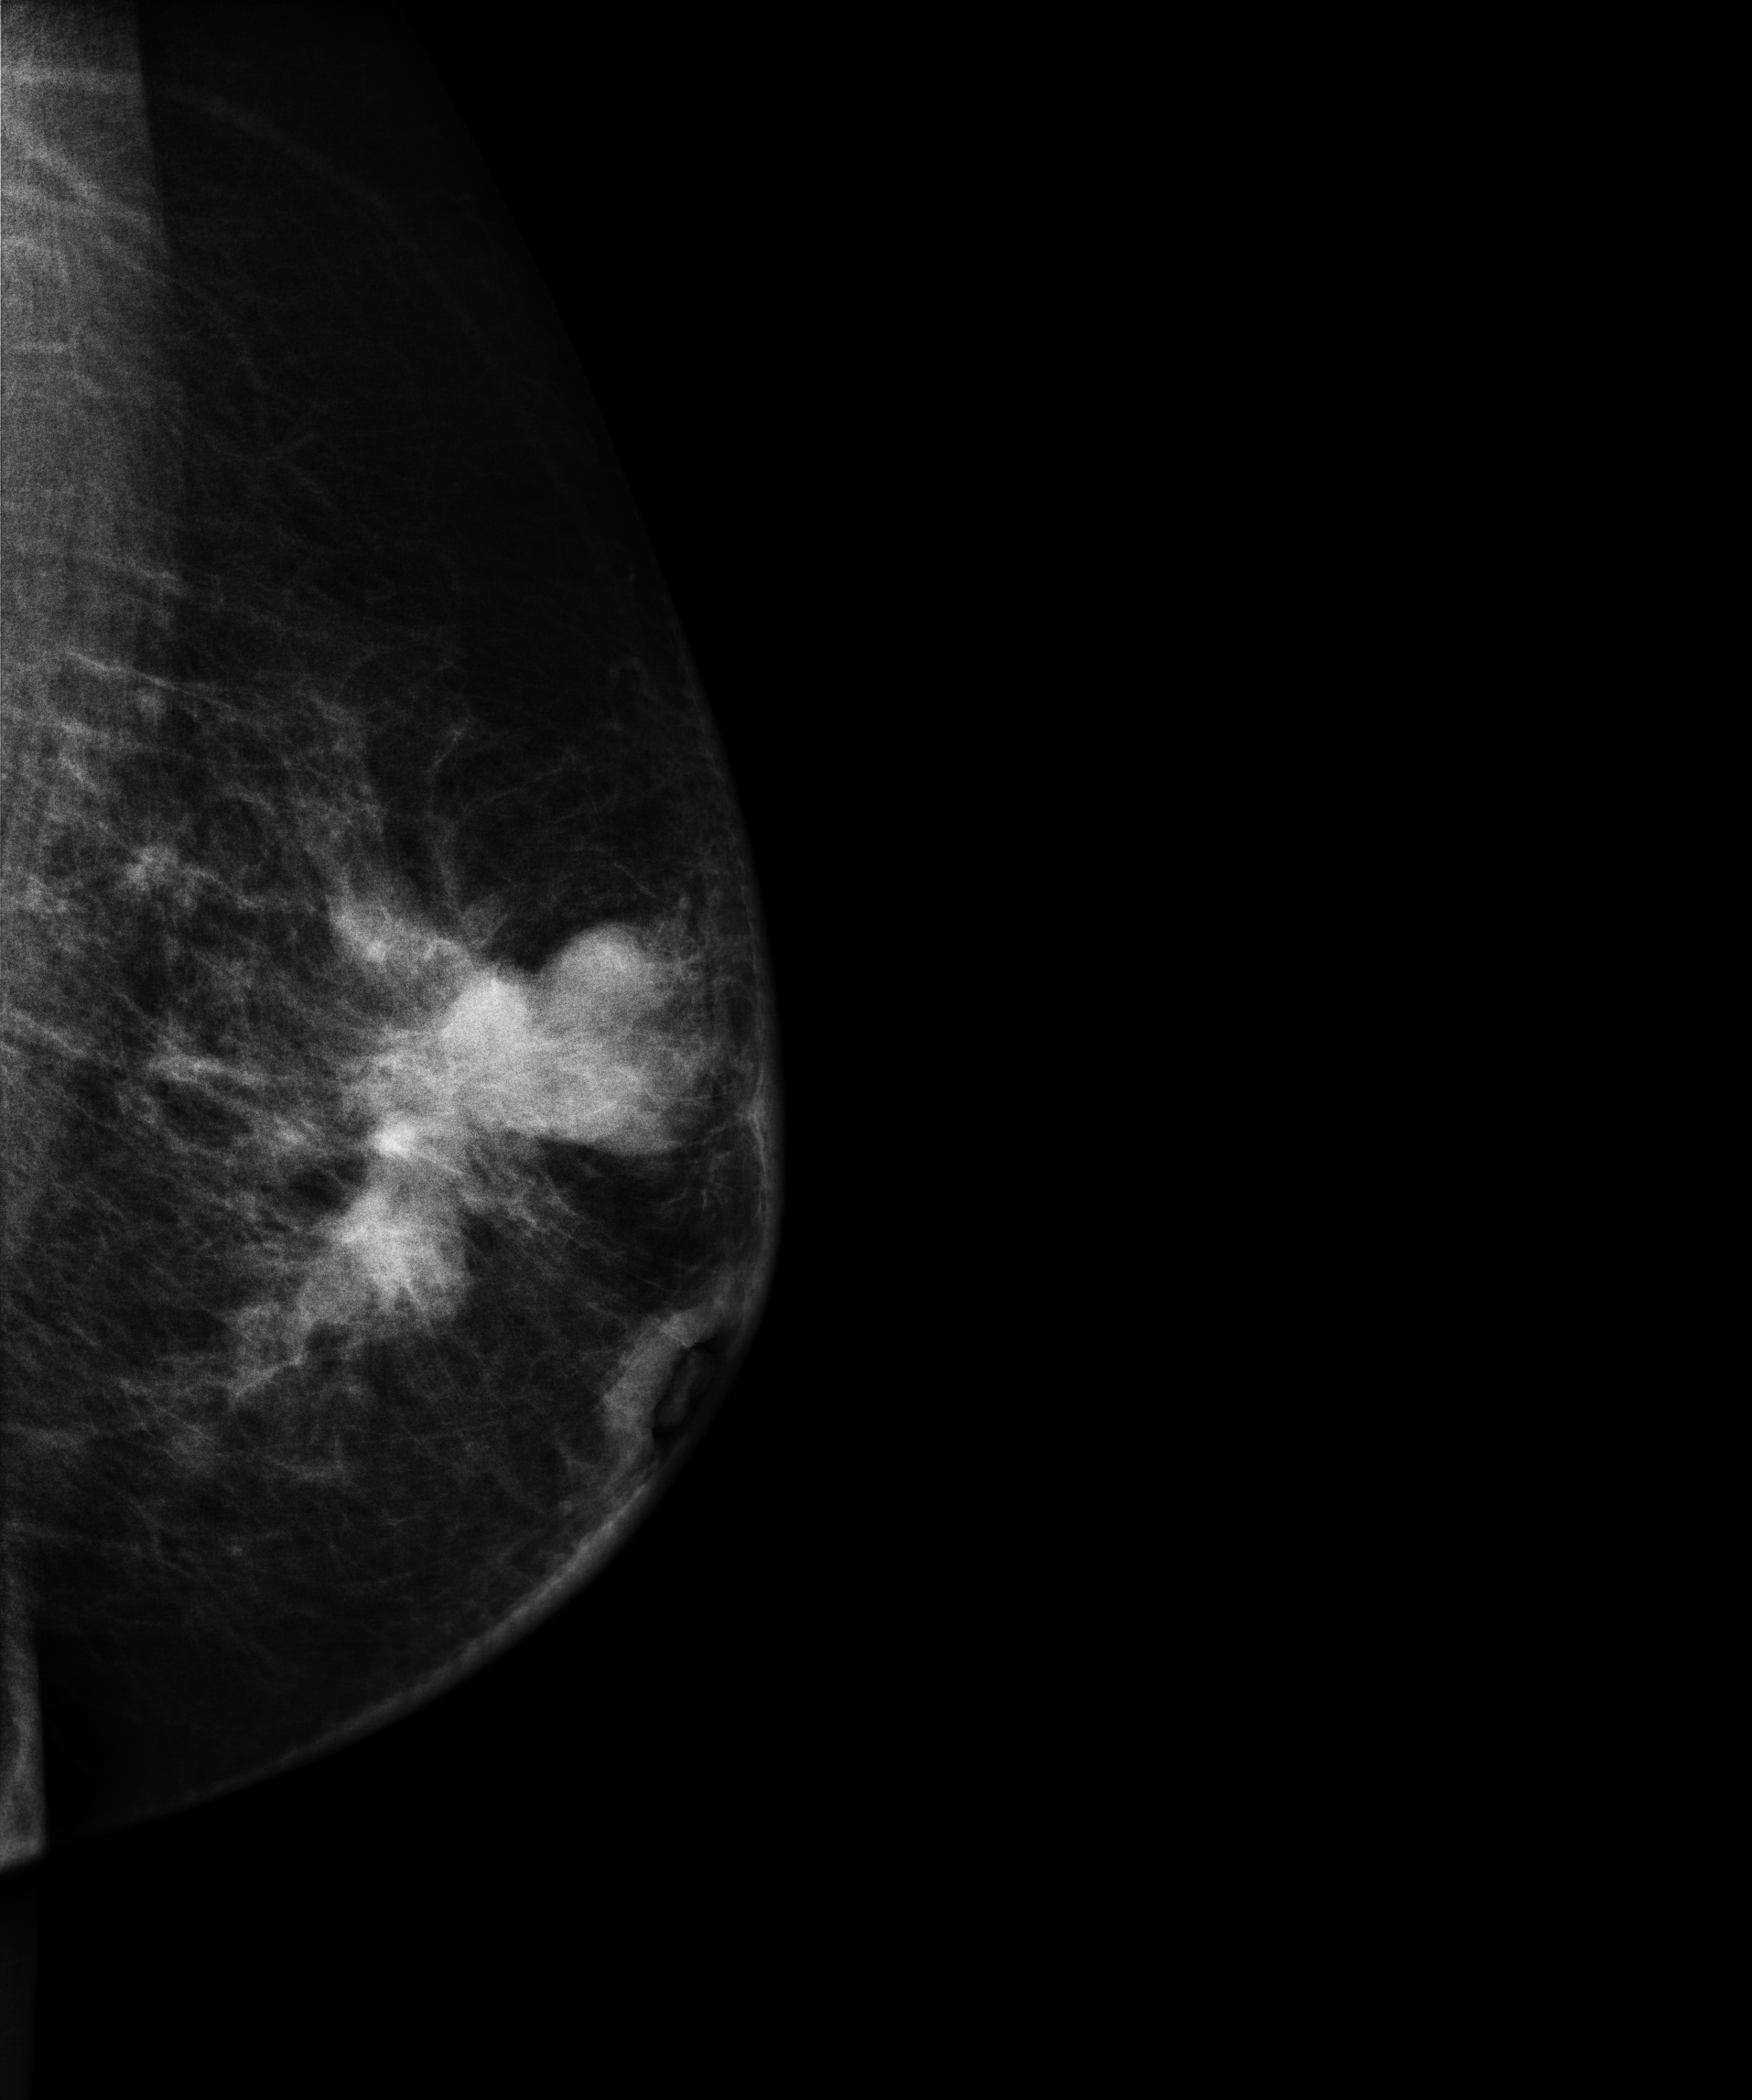
Left-breast mammogram, MLO. 61 y/o patient.
This breast has a mass, pathology-confirmed malignant. Molecular subtype: triple-negative.